Cranio-caudal mammogram of the left breast. 35-year-old patient.
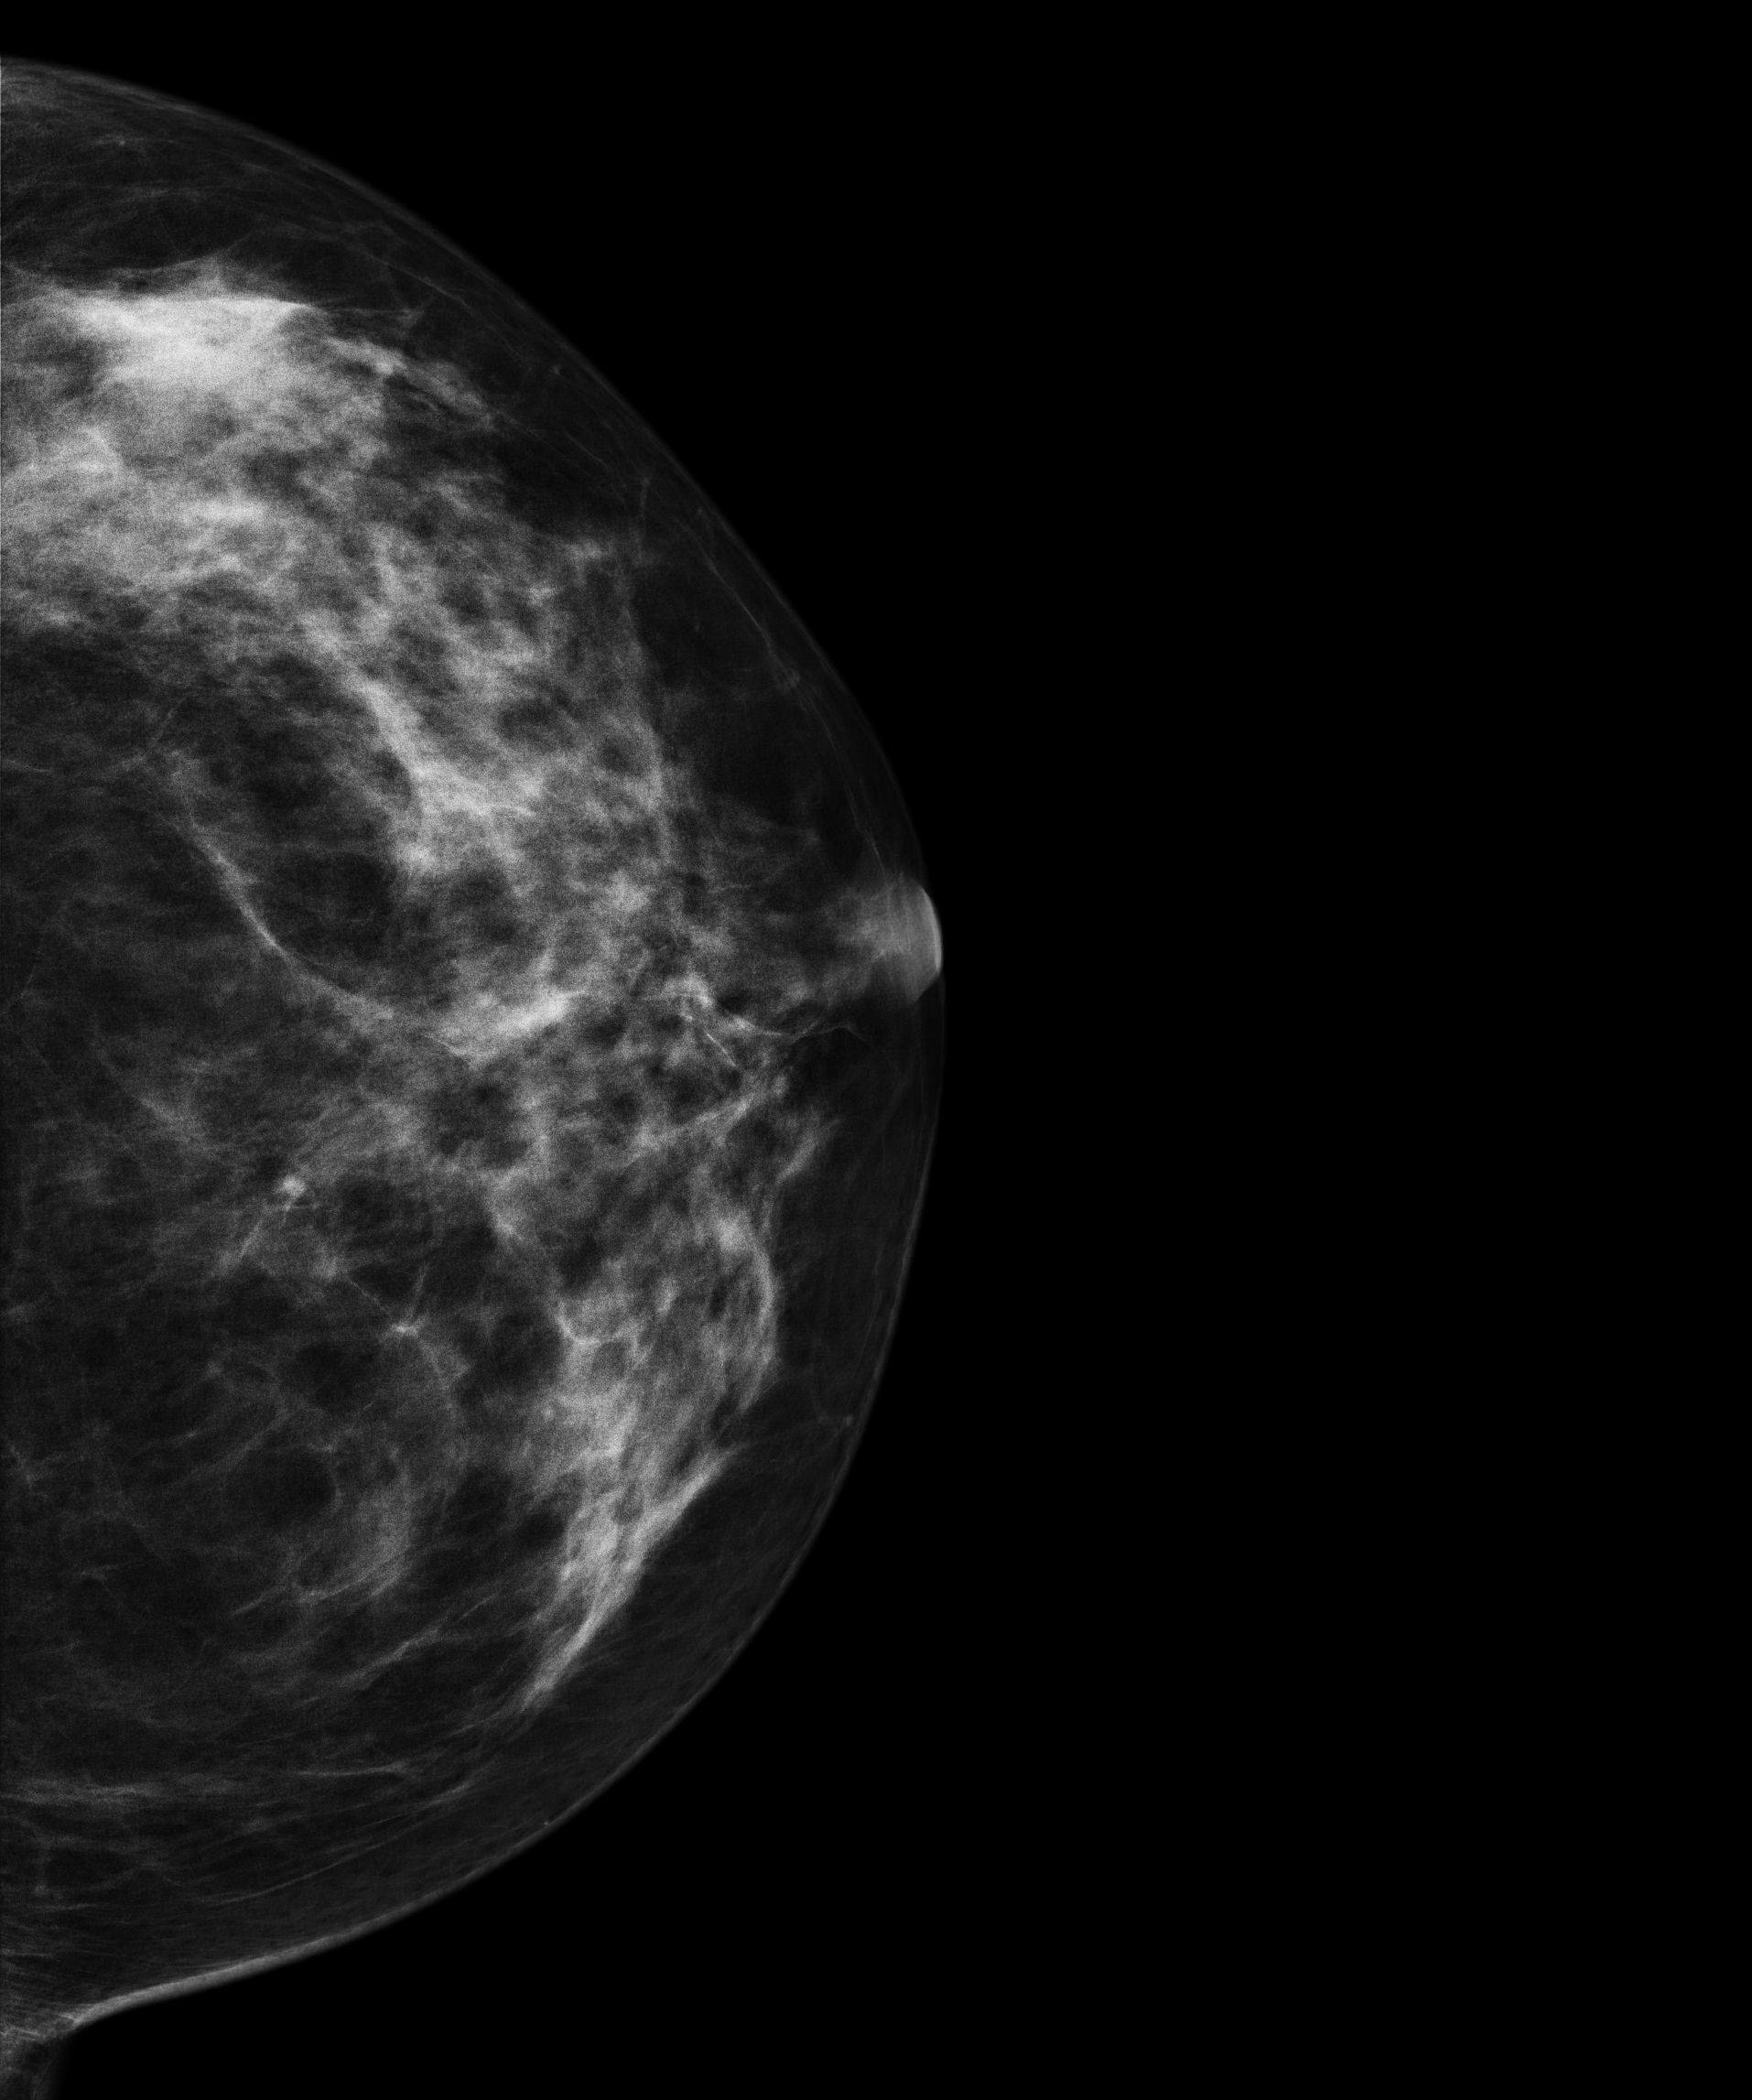
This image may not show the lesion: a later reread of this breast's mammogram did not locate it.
This breast has a mass, pathology-confirmed benign.